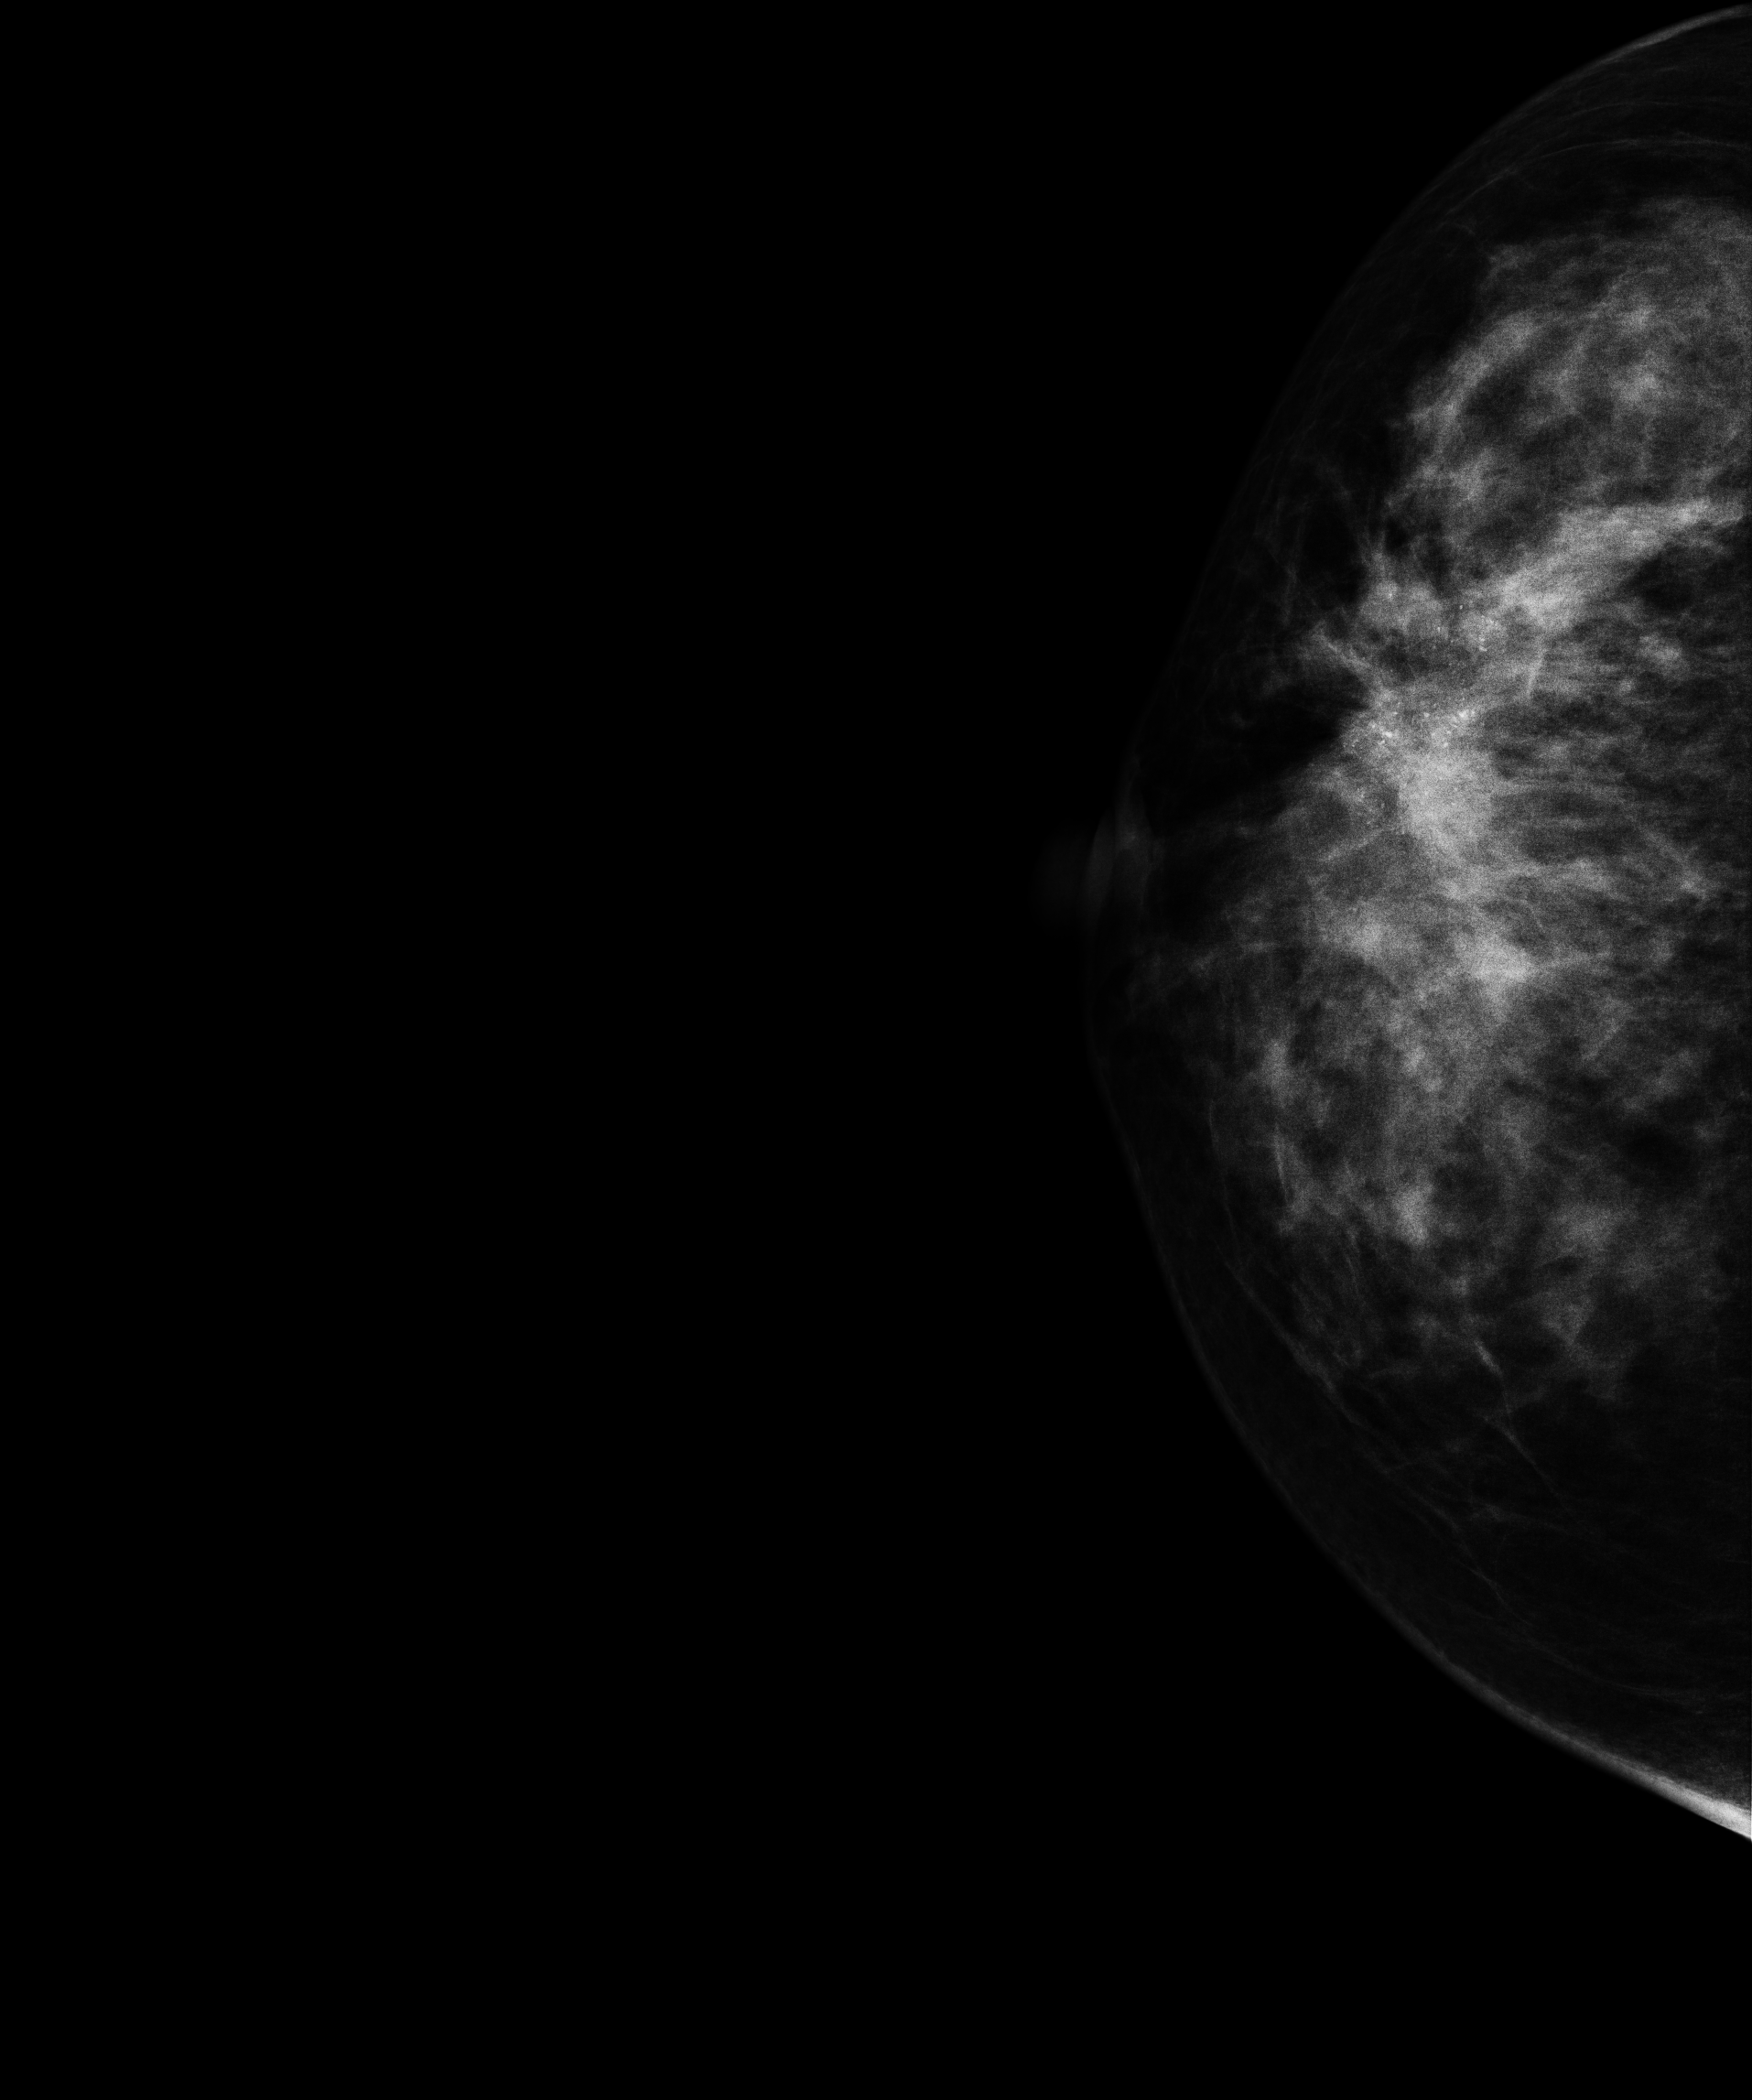
Right-breast mammogram, CC. Patient age 29.
This breast has a mass and calcifications, biopsy-proven malignant. Molecular subtype: HER2-enriched.